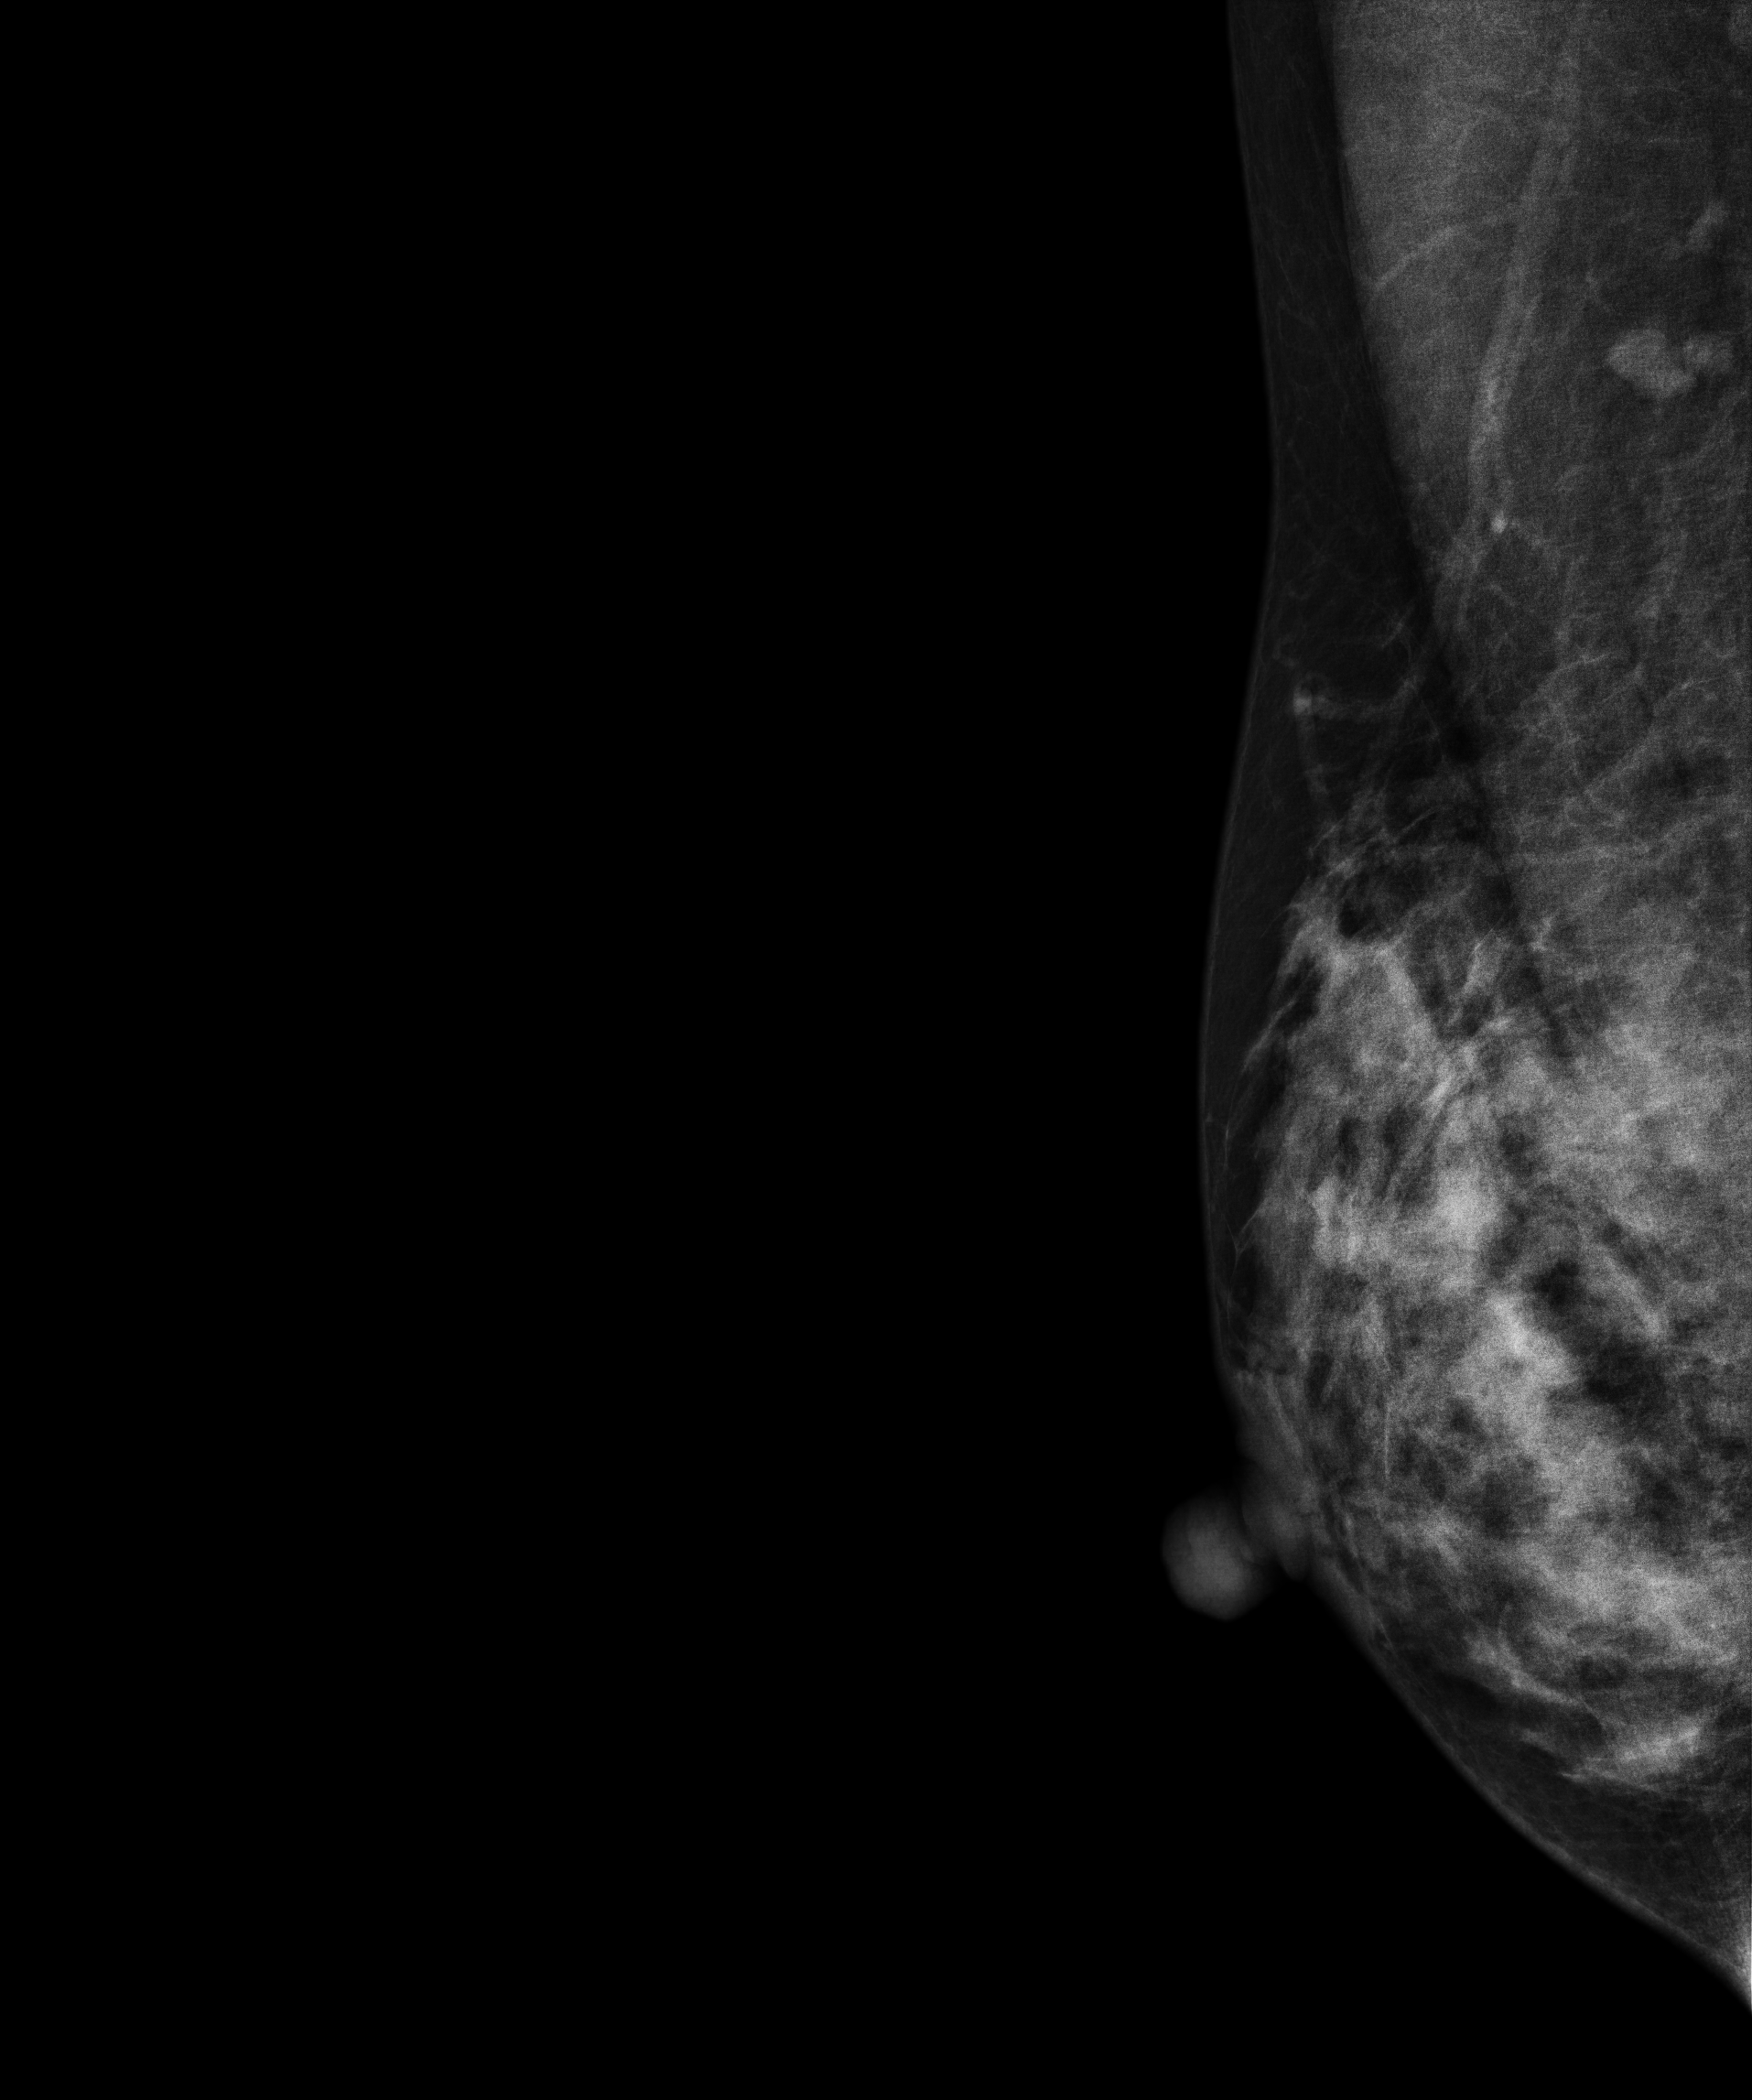
Digital mammography. Right breast, medio-lateral oblique projection. 39-year-old patient.
This breast has a mass, histologically confirmed malignant. Molecular subtype: luminal B.